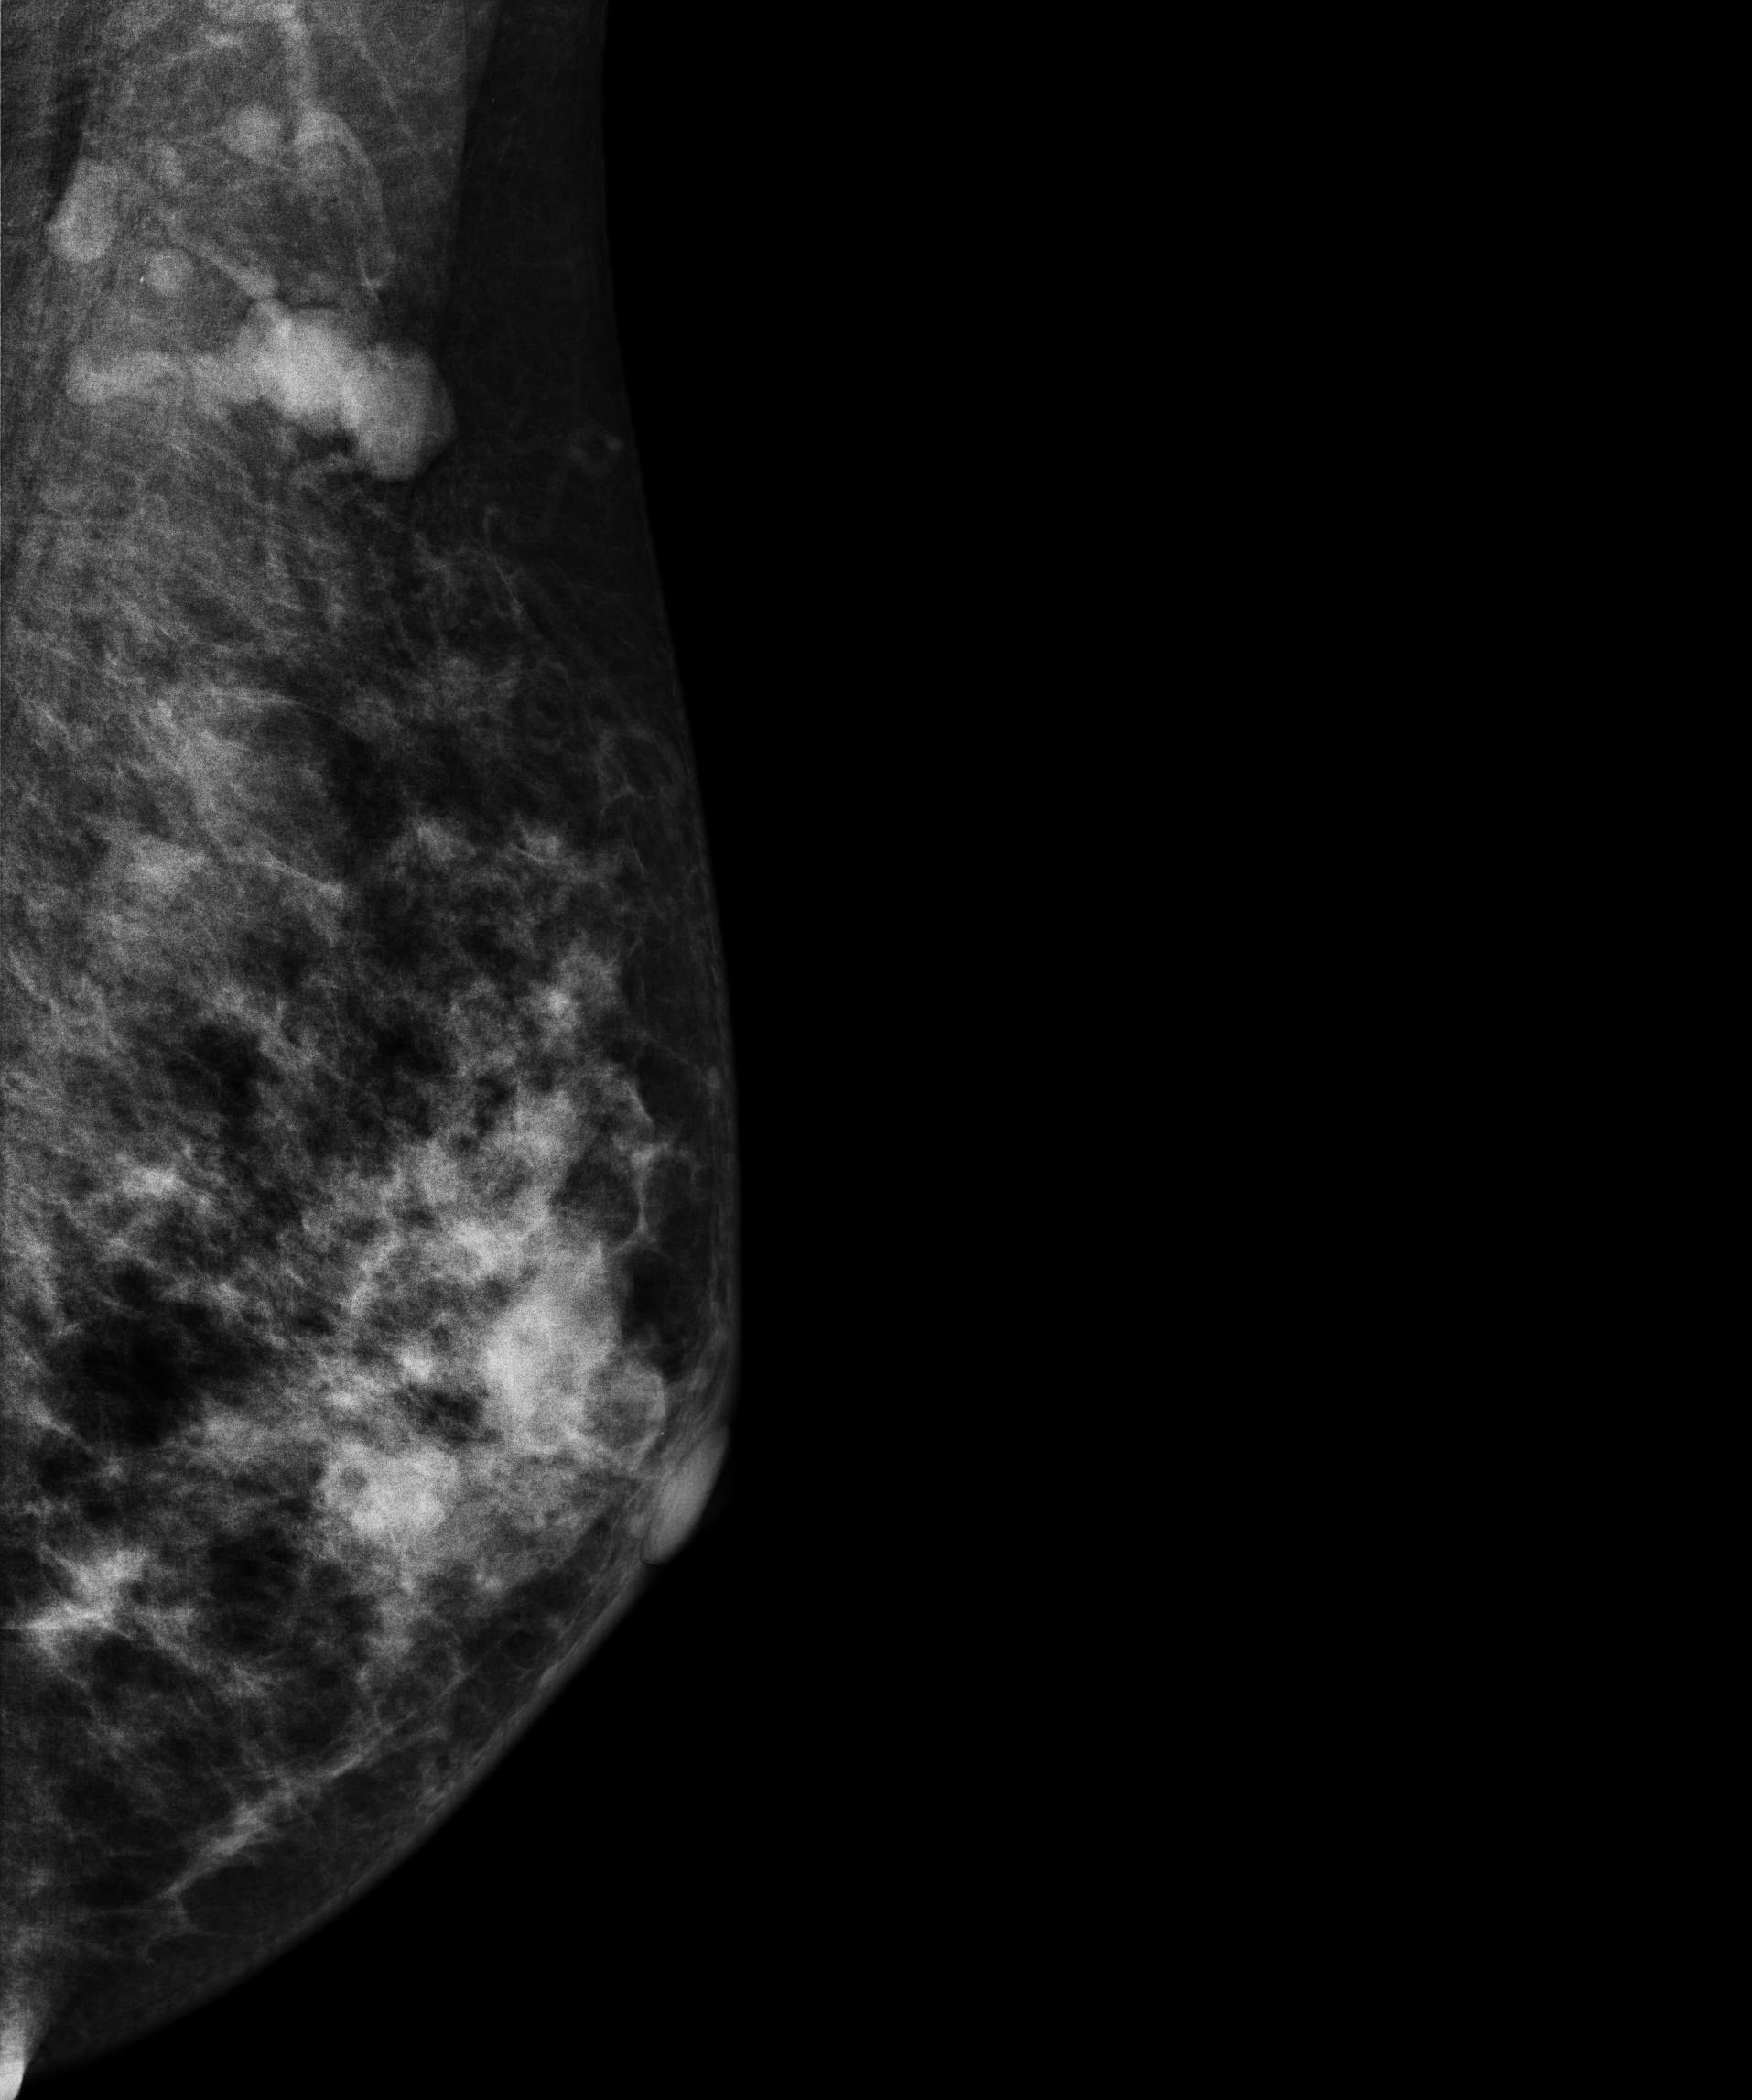
Mammogram, left breast, medio-lateral oblique view. 40 y/o patient.
This breast has a mass, pathology-confirmed malignant. Molecular subtype: luminal B.